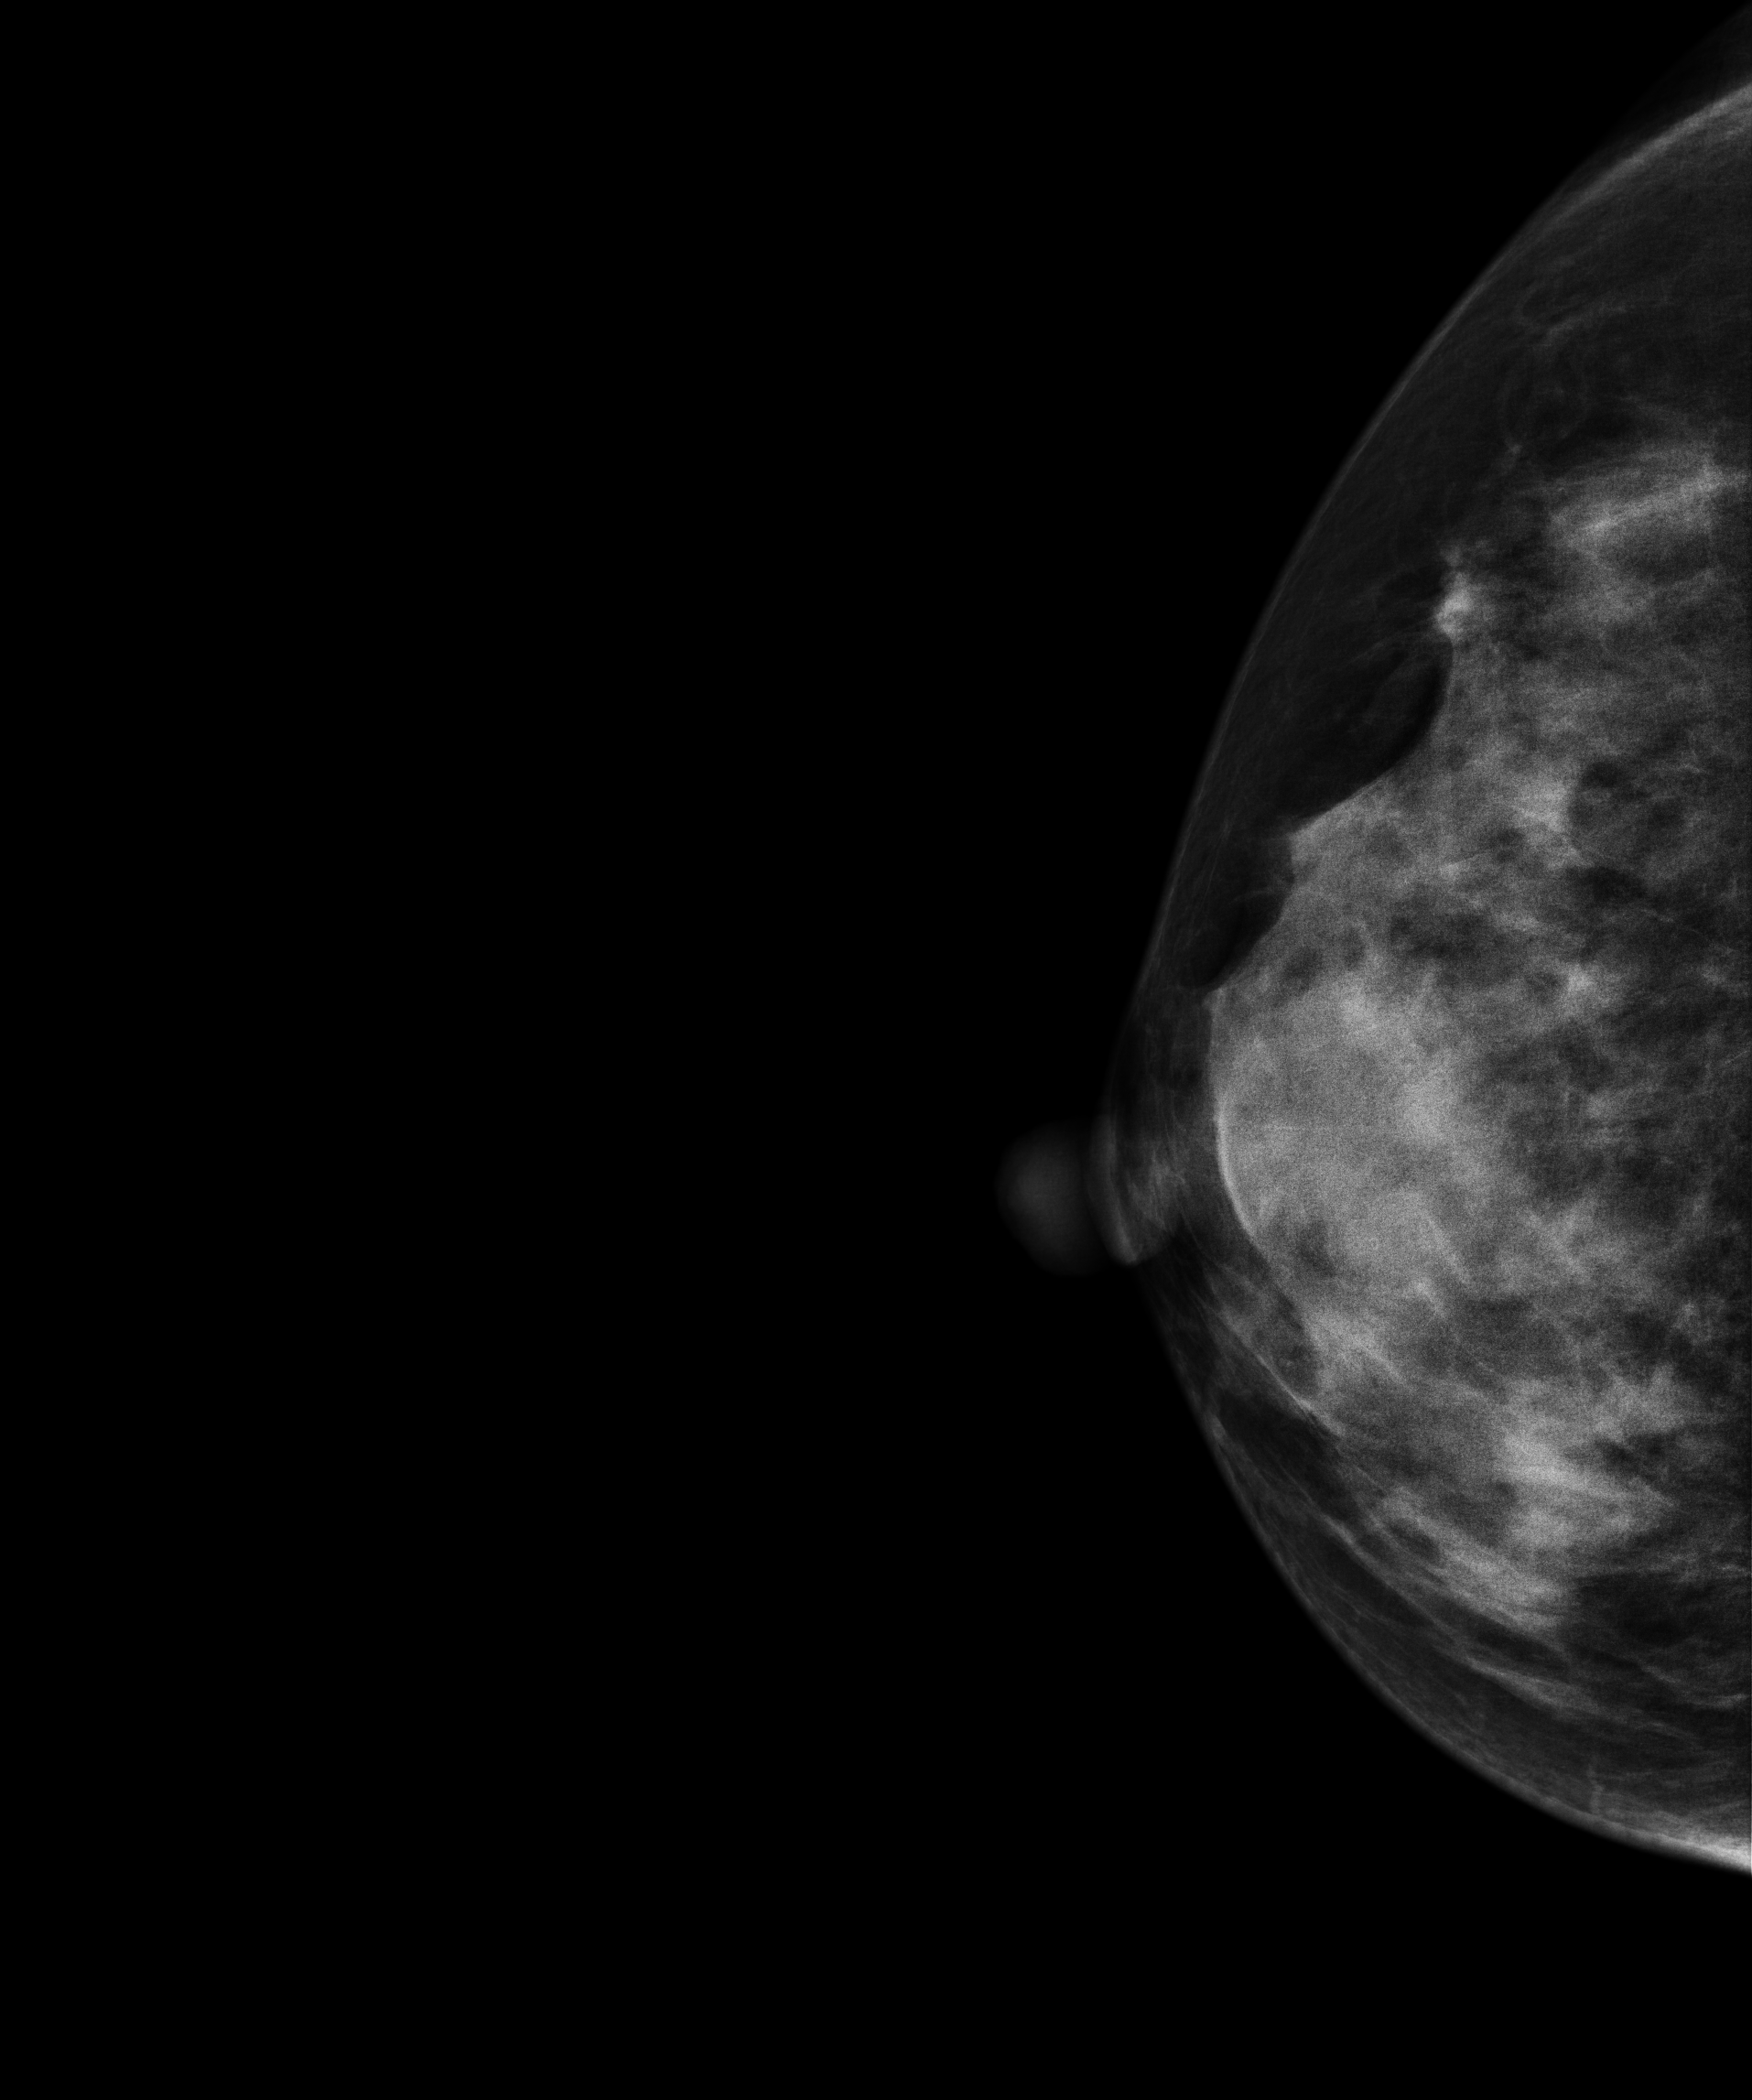
Right-breast mammogram, CC. 45-year-old patient.
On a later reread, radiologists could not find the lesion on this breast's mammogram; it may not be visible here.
This breast has a mass, biopsy-proven benign.